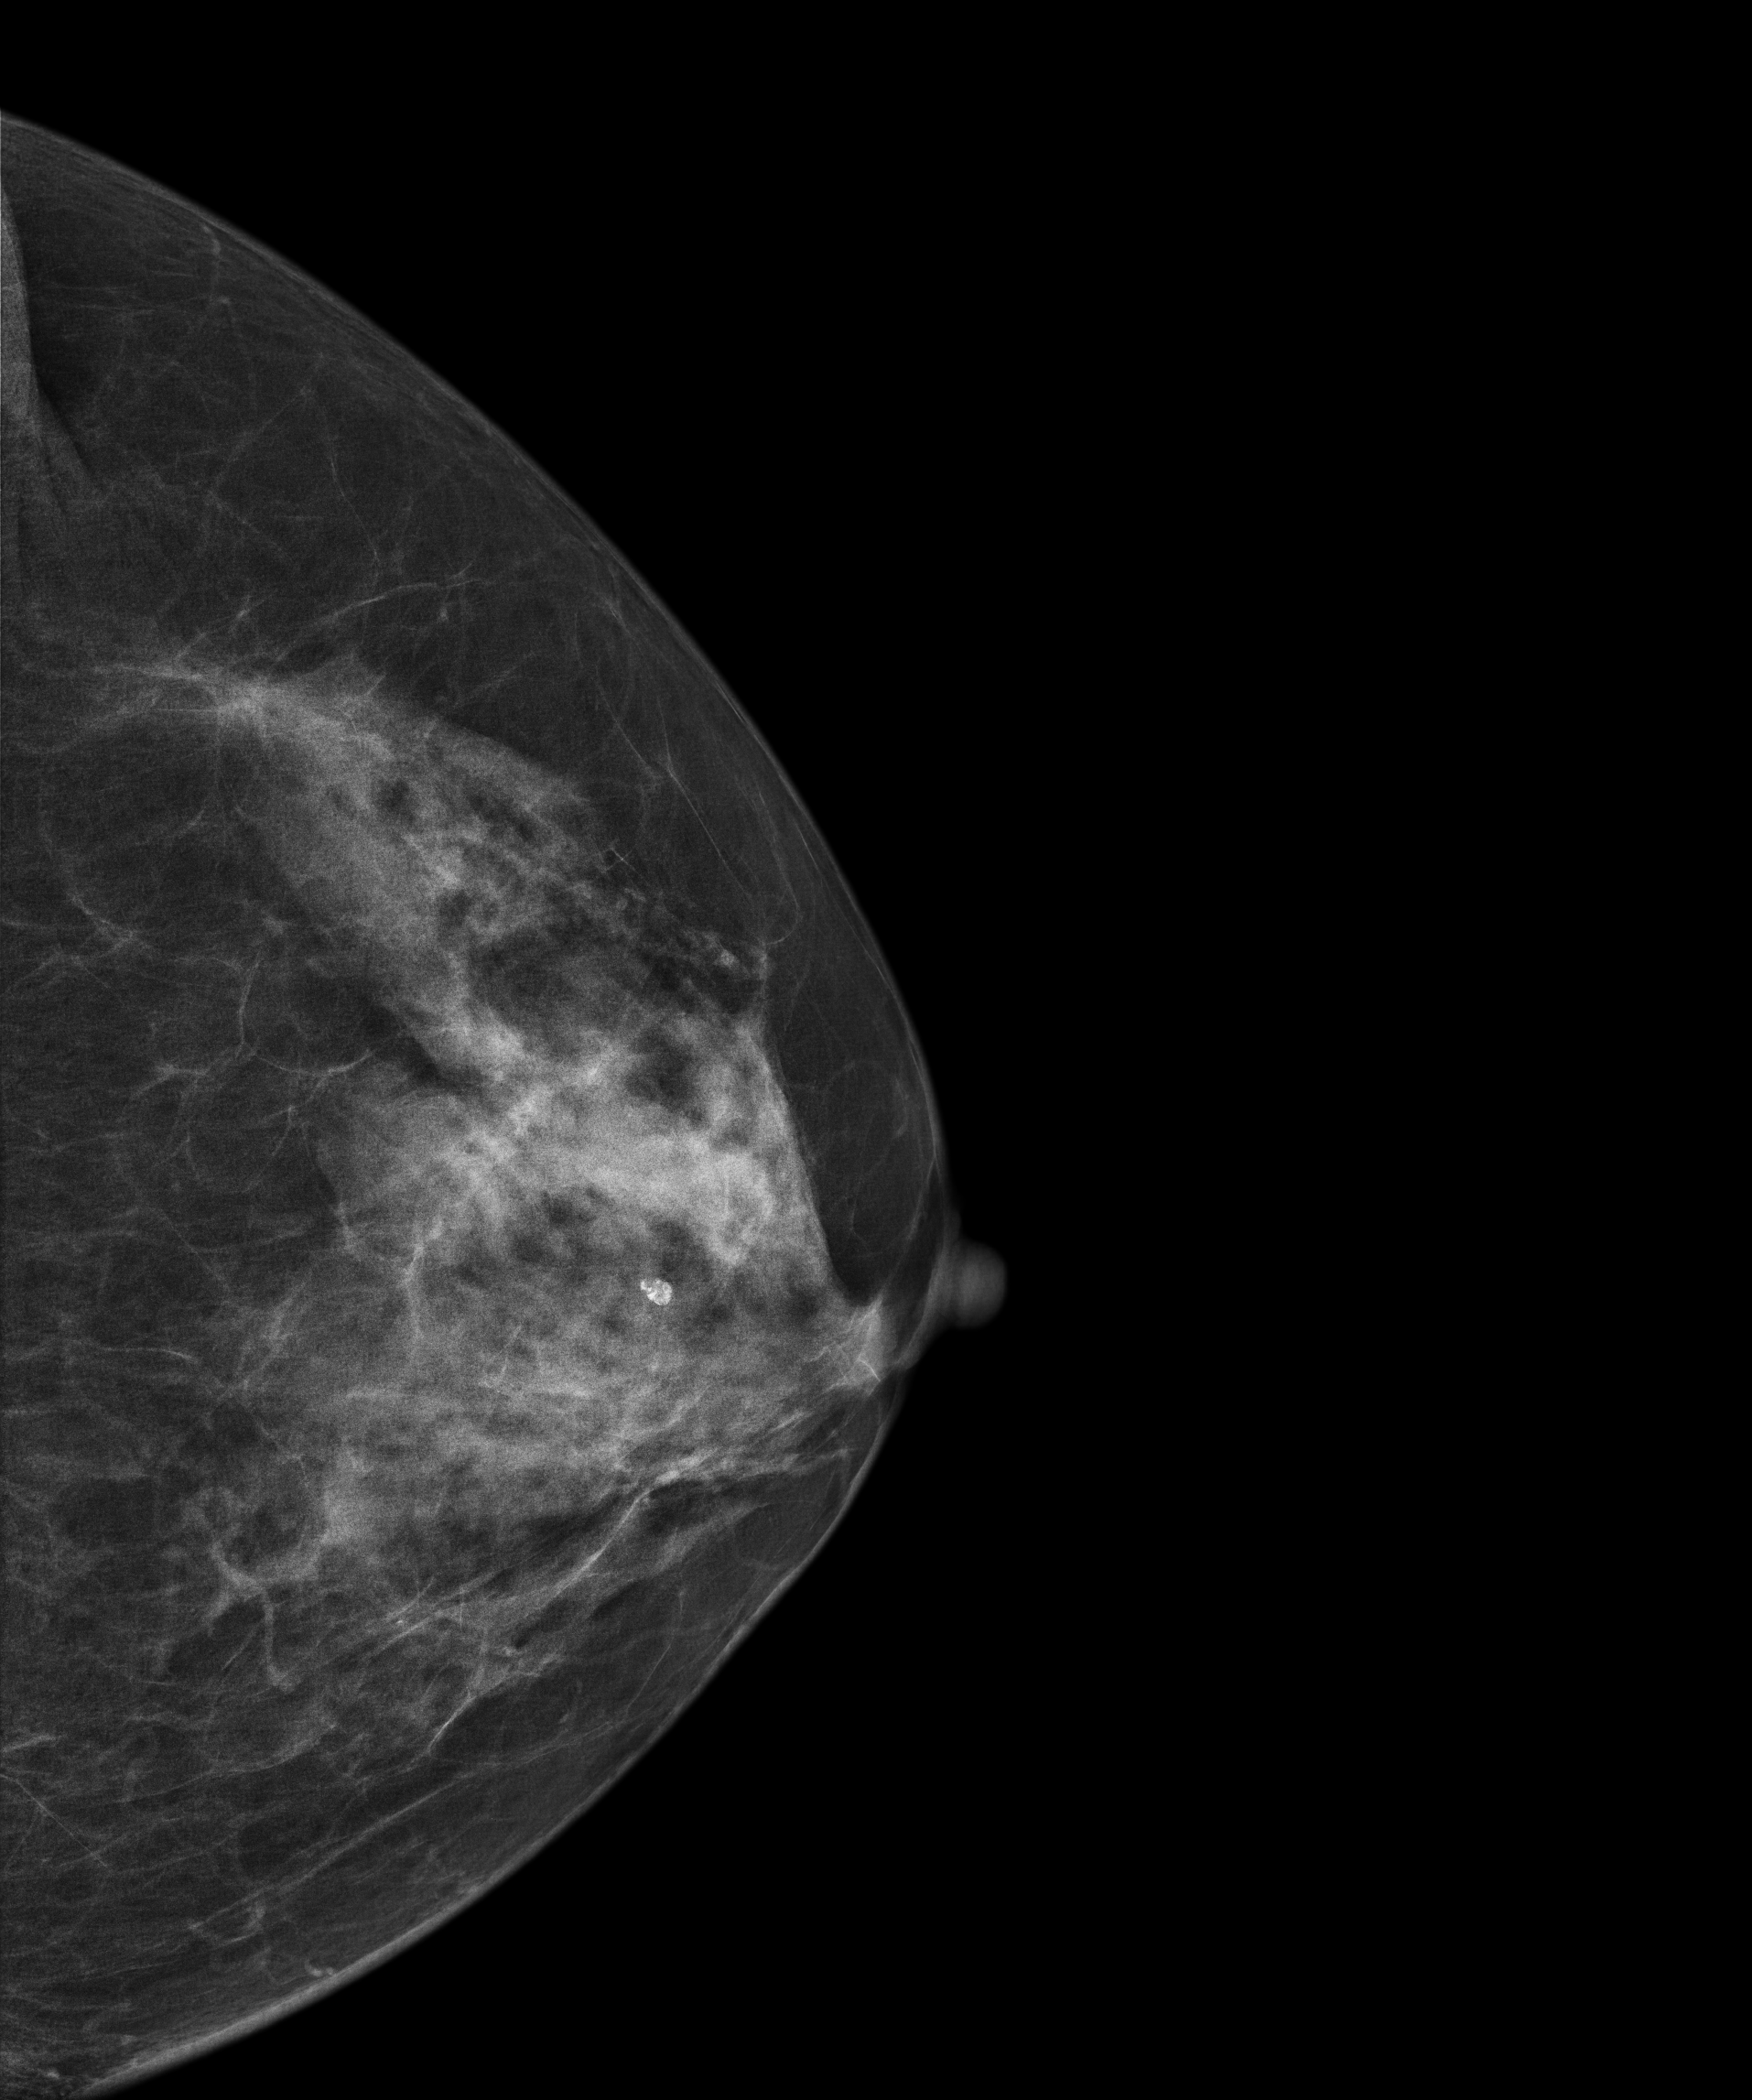
Left-breast mammogram, CC. Patient age 56.
Contralateral breast — no documented abnormality on this side.